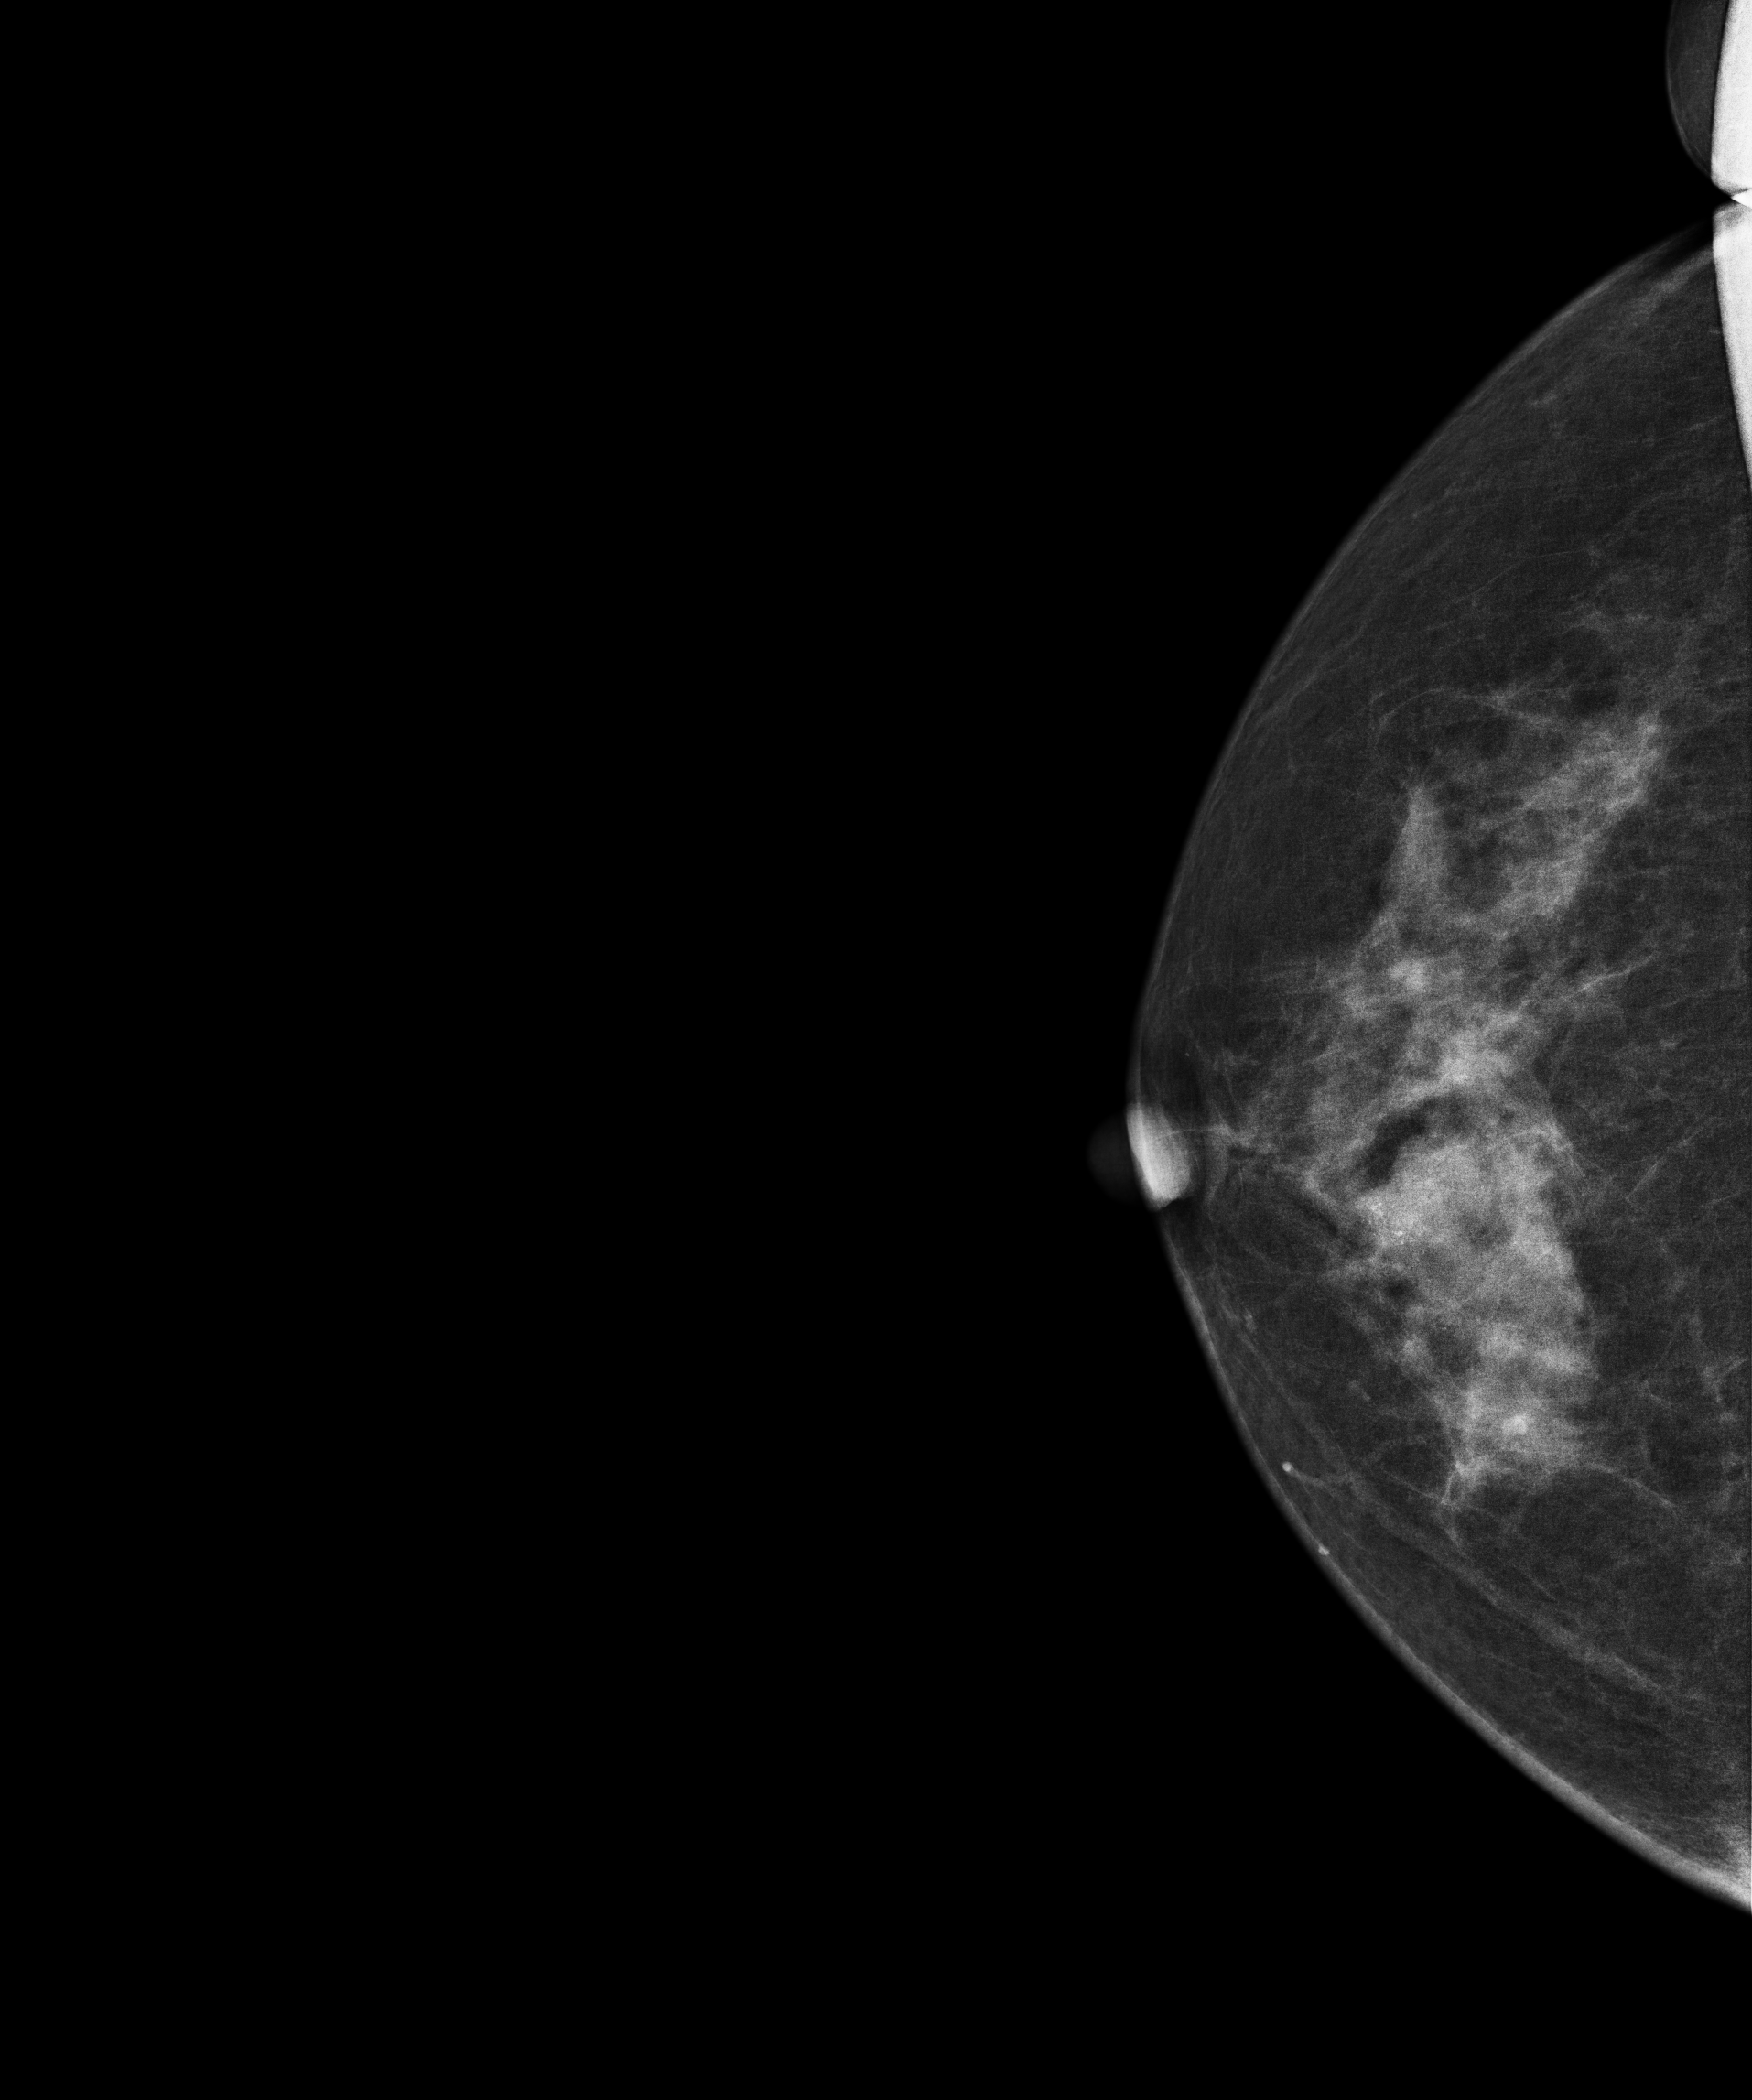
Cranio-caudal mammogram of the right breast. 62 y/o patient.
This breast has a mass and calcifications, biopsy-proven malignant. Molecular subtype: luminal A.